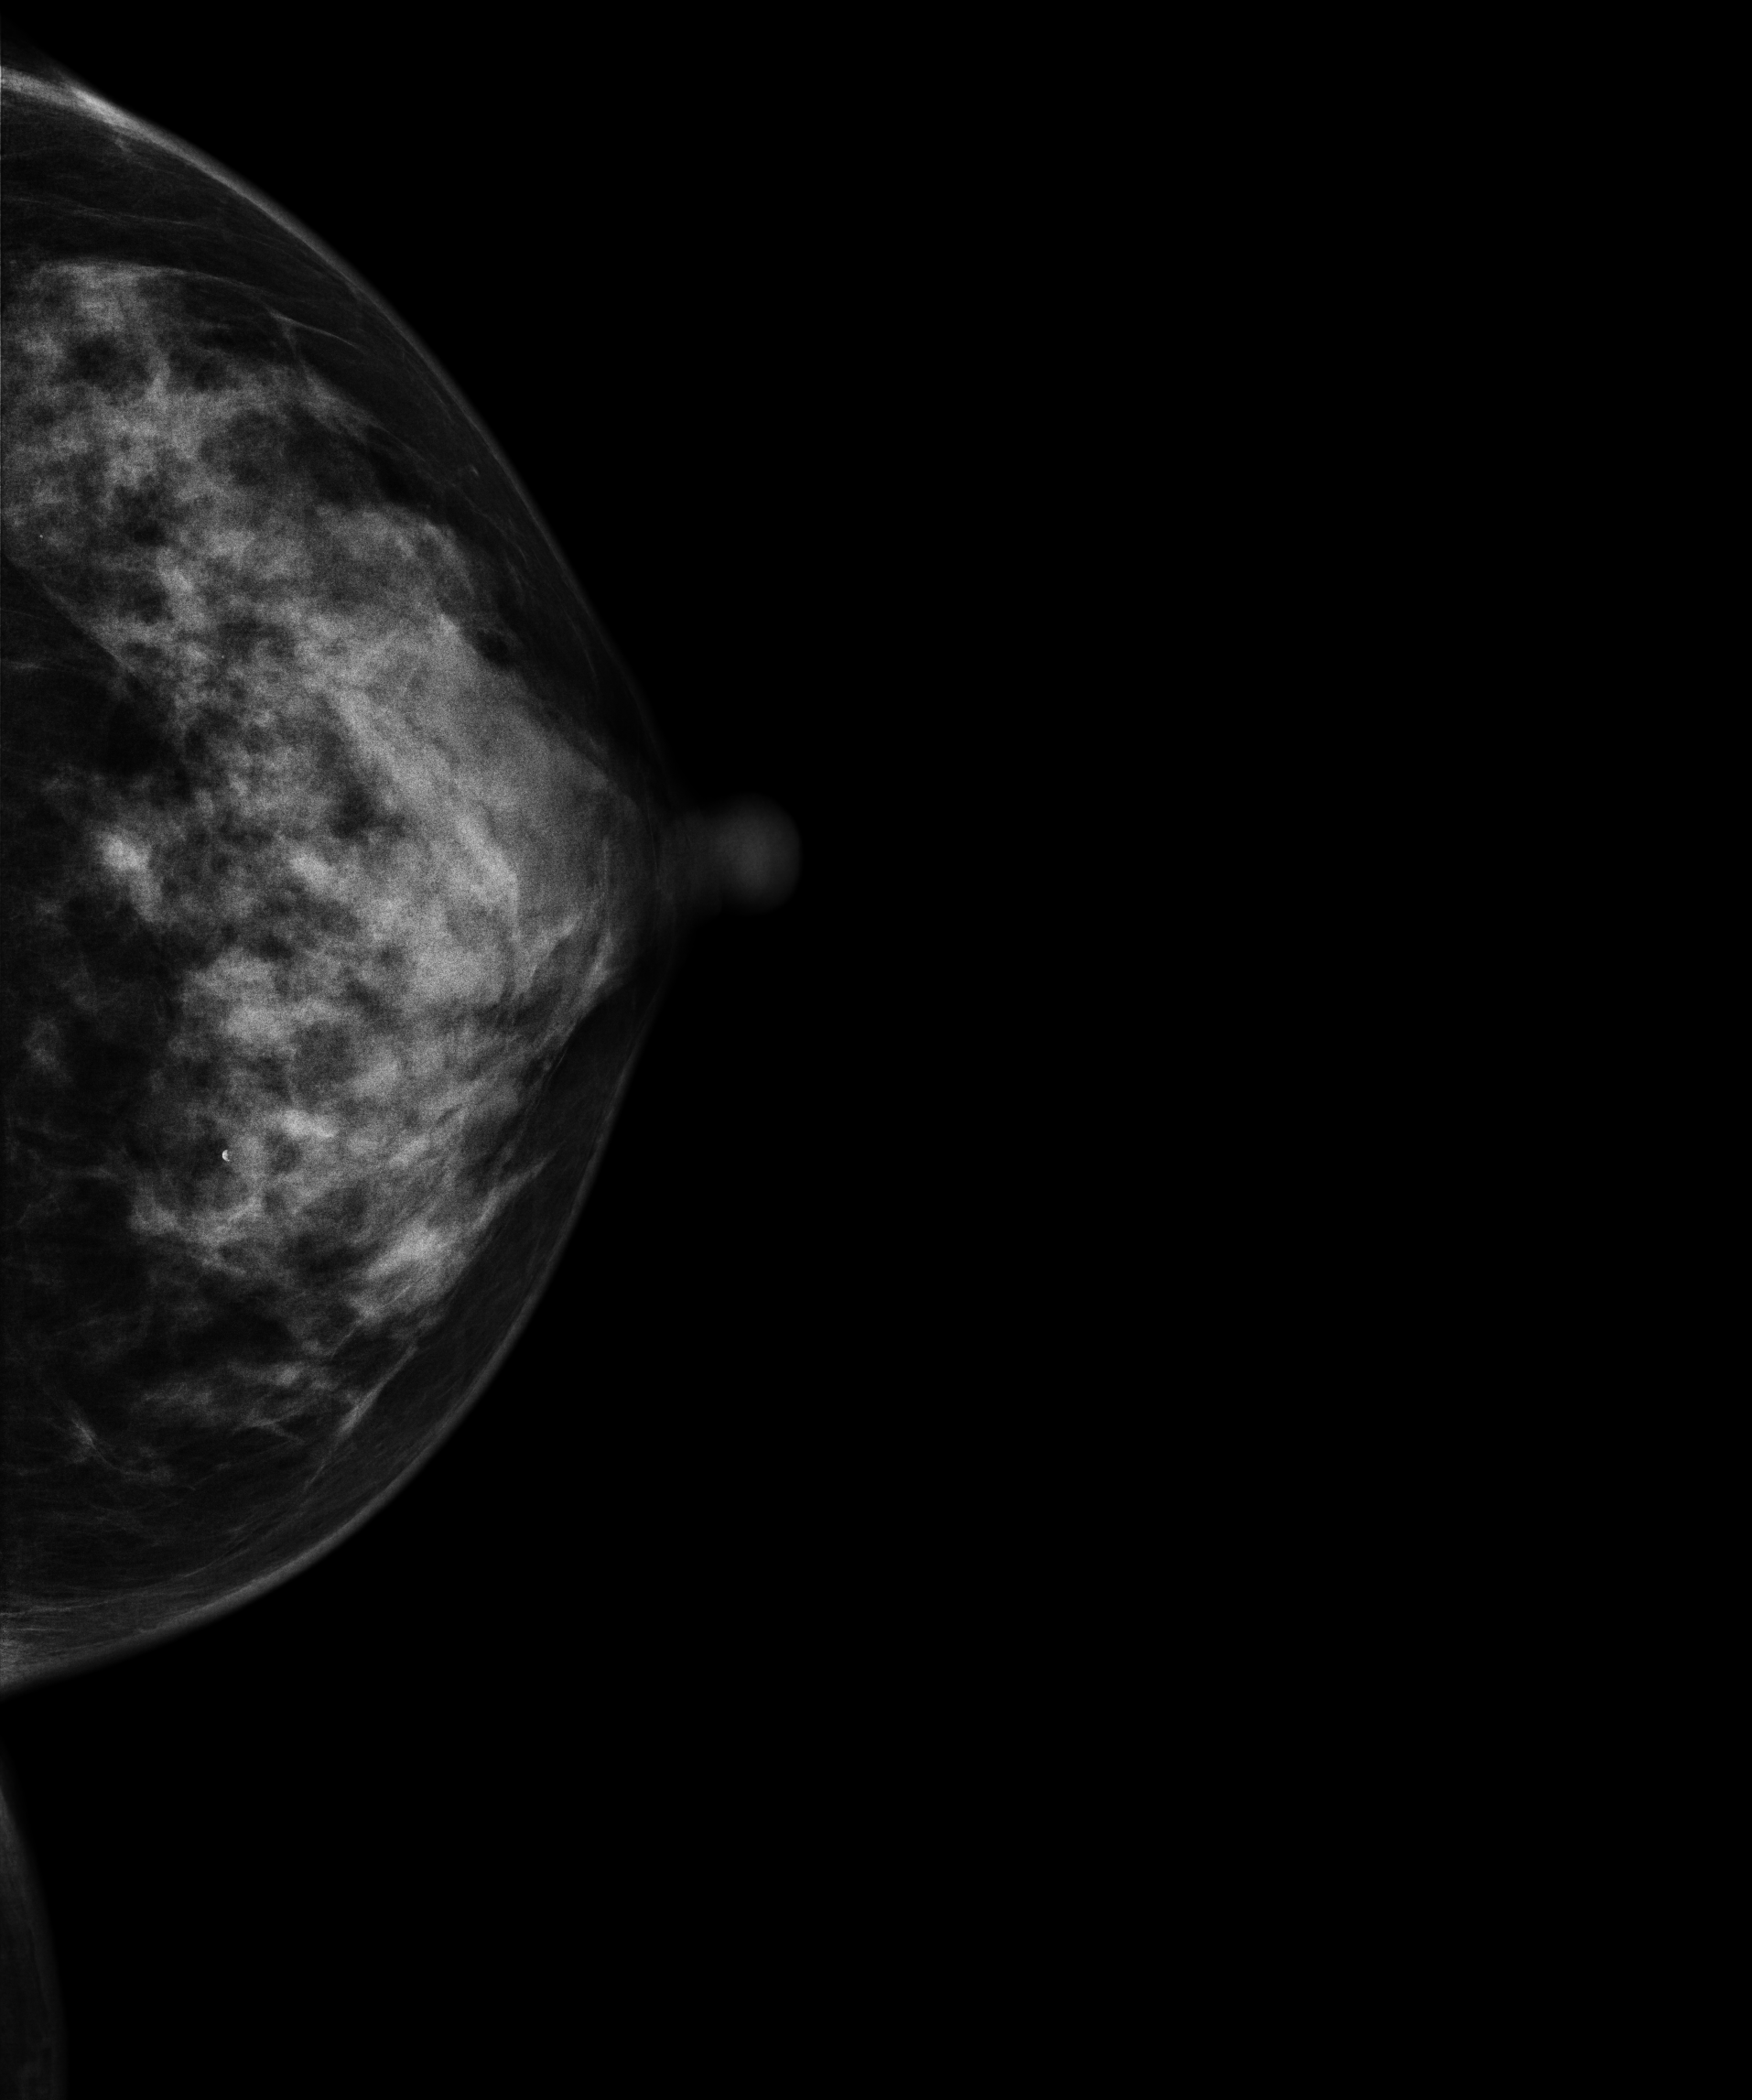
Mammogram, left breast, CC view. Patient age 59.
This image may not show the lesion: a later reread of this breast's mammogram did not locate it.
This breast has calcifications, histologically confirmed benign.